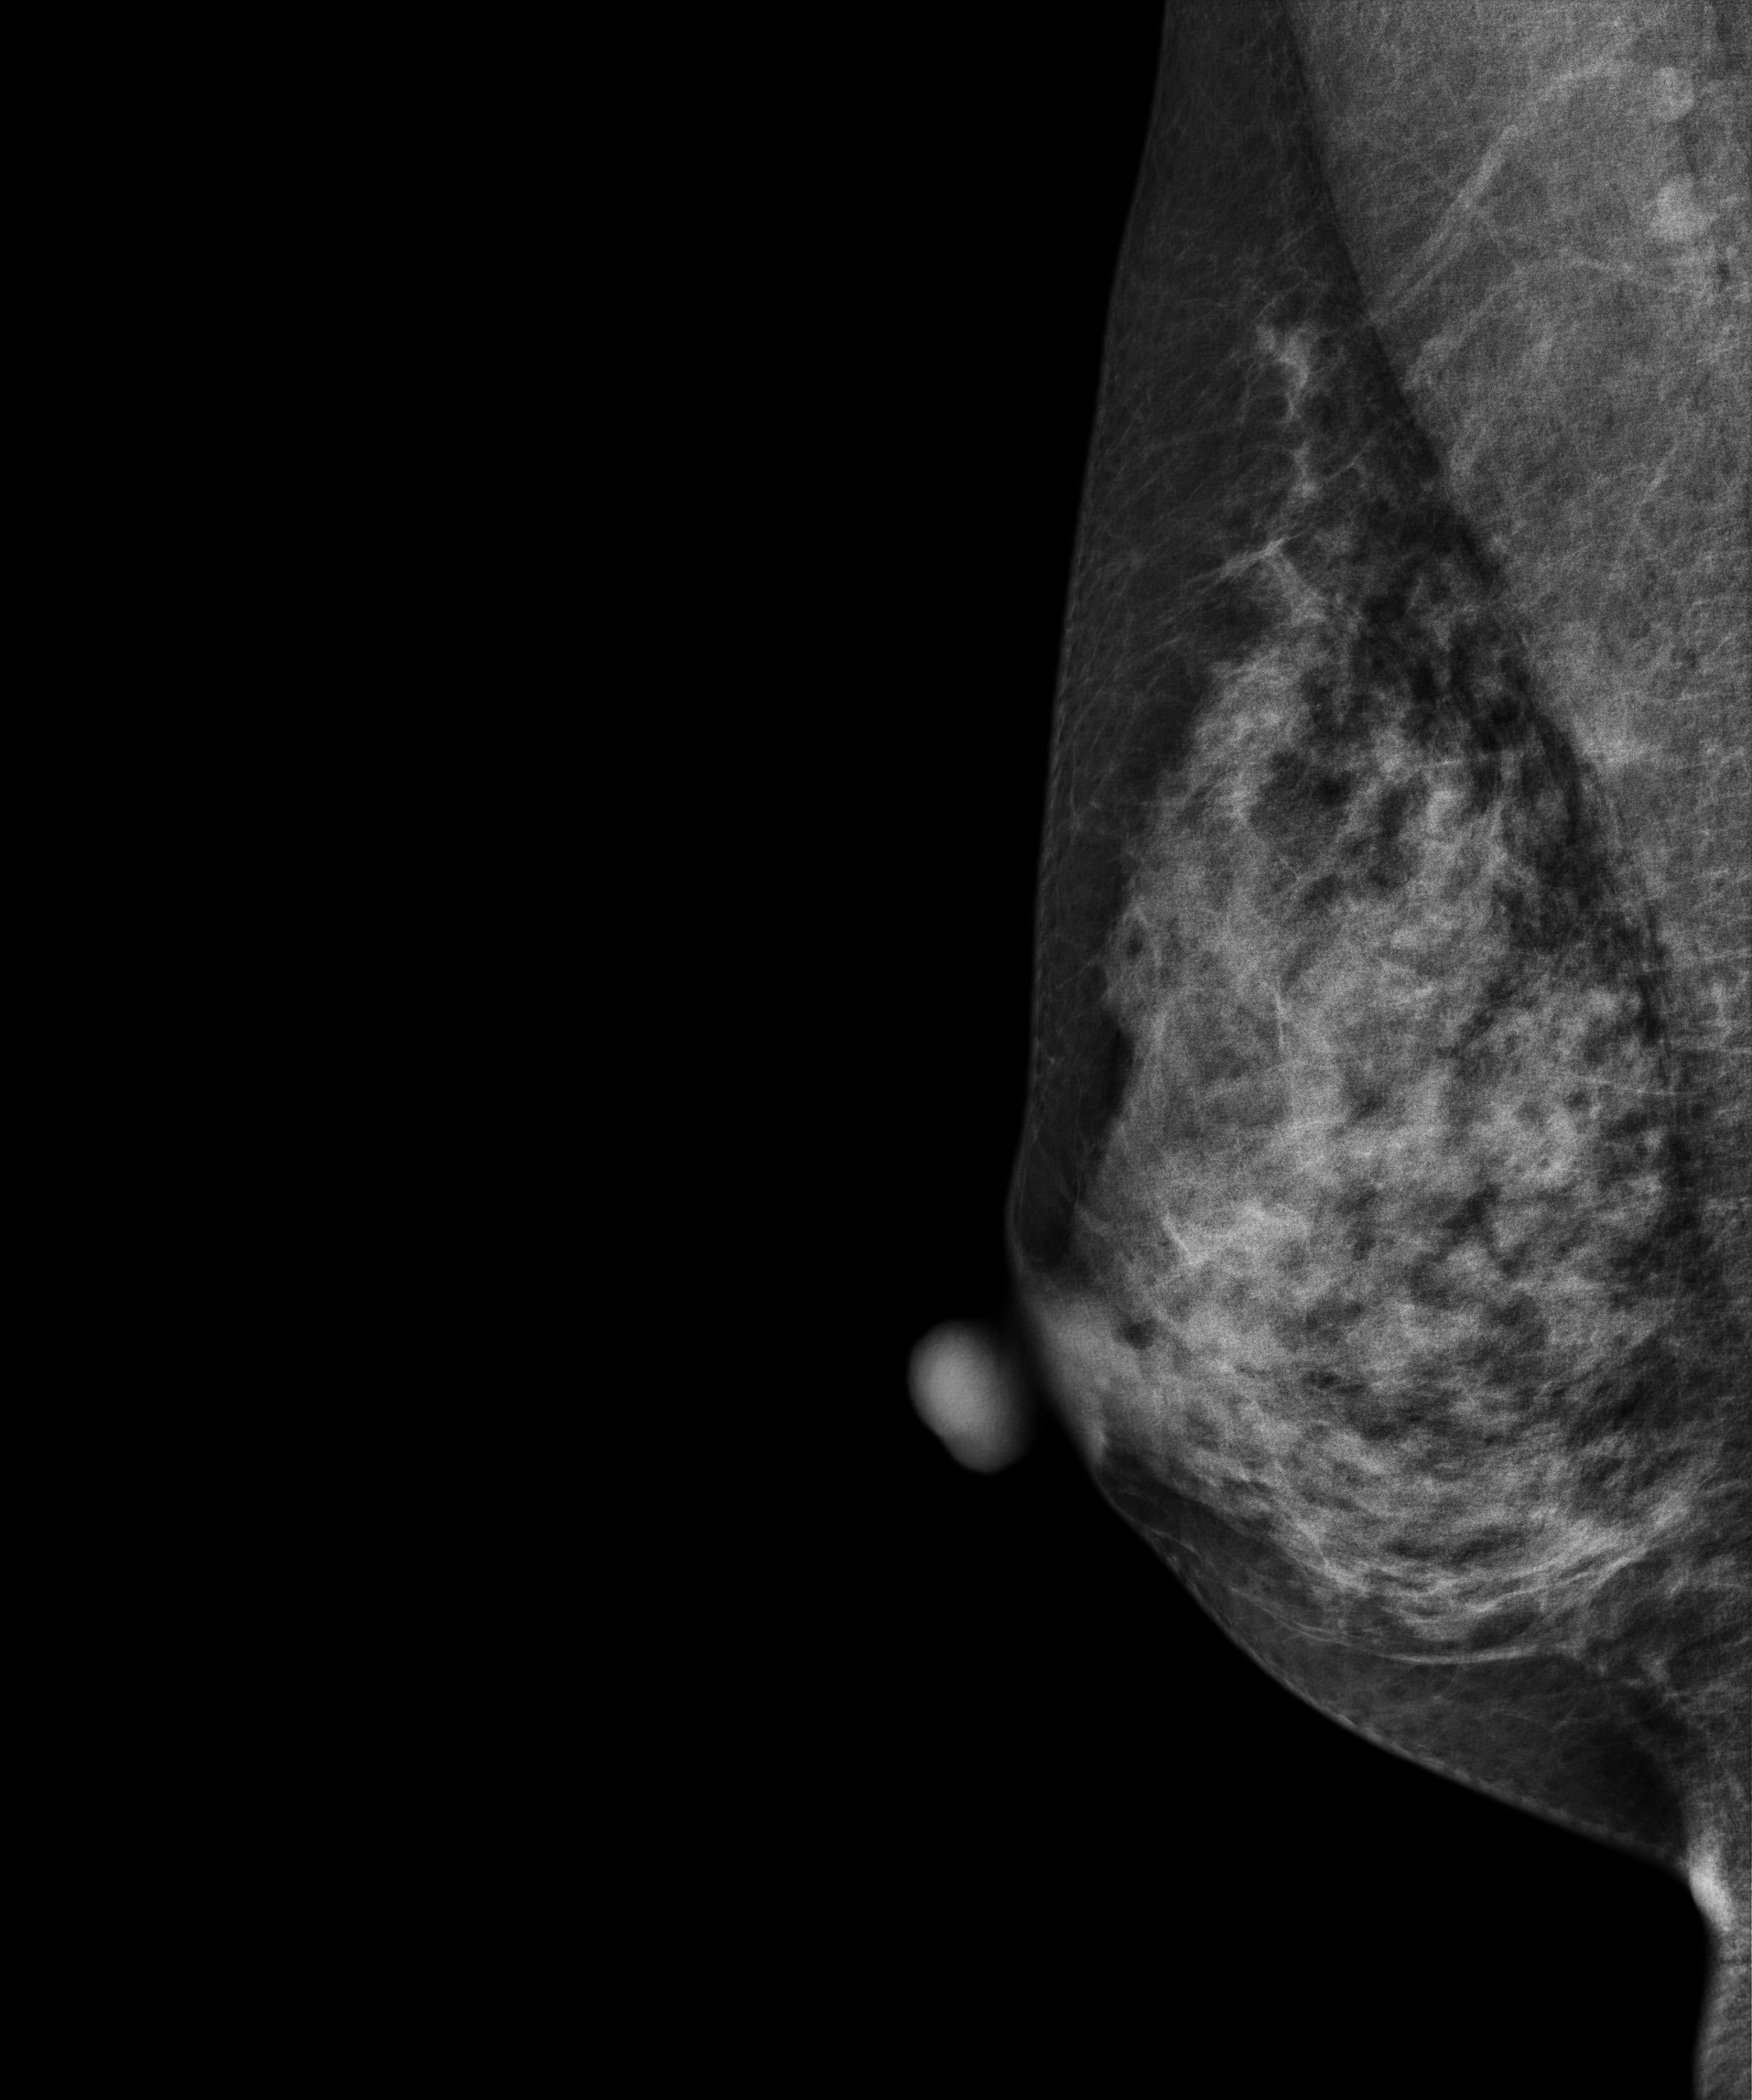
Right-breast mammogram, MLO. Patient age 56.
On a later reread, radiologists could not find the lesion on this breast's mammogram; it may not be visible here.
This breast has a mass, histologically confirmed benign.